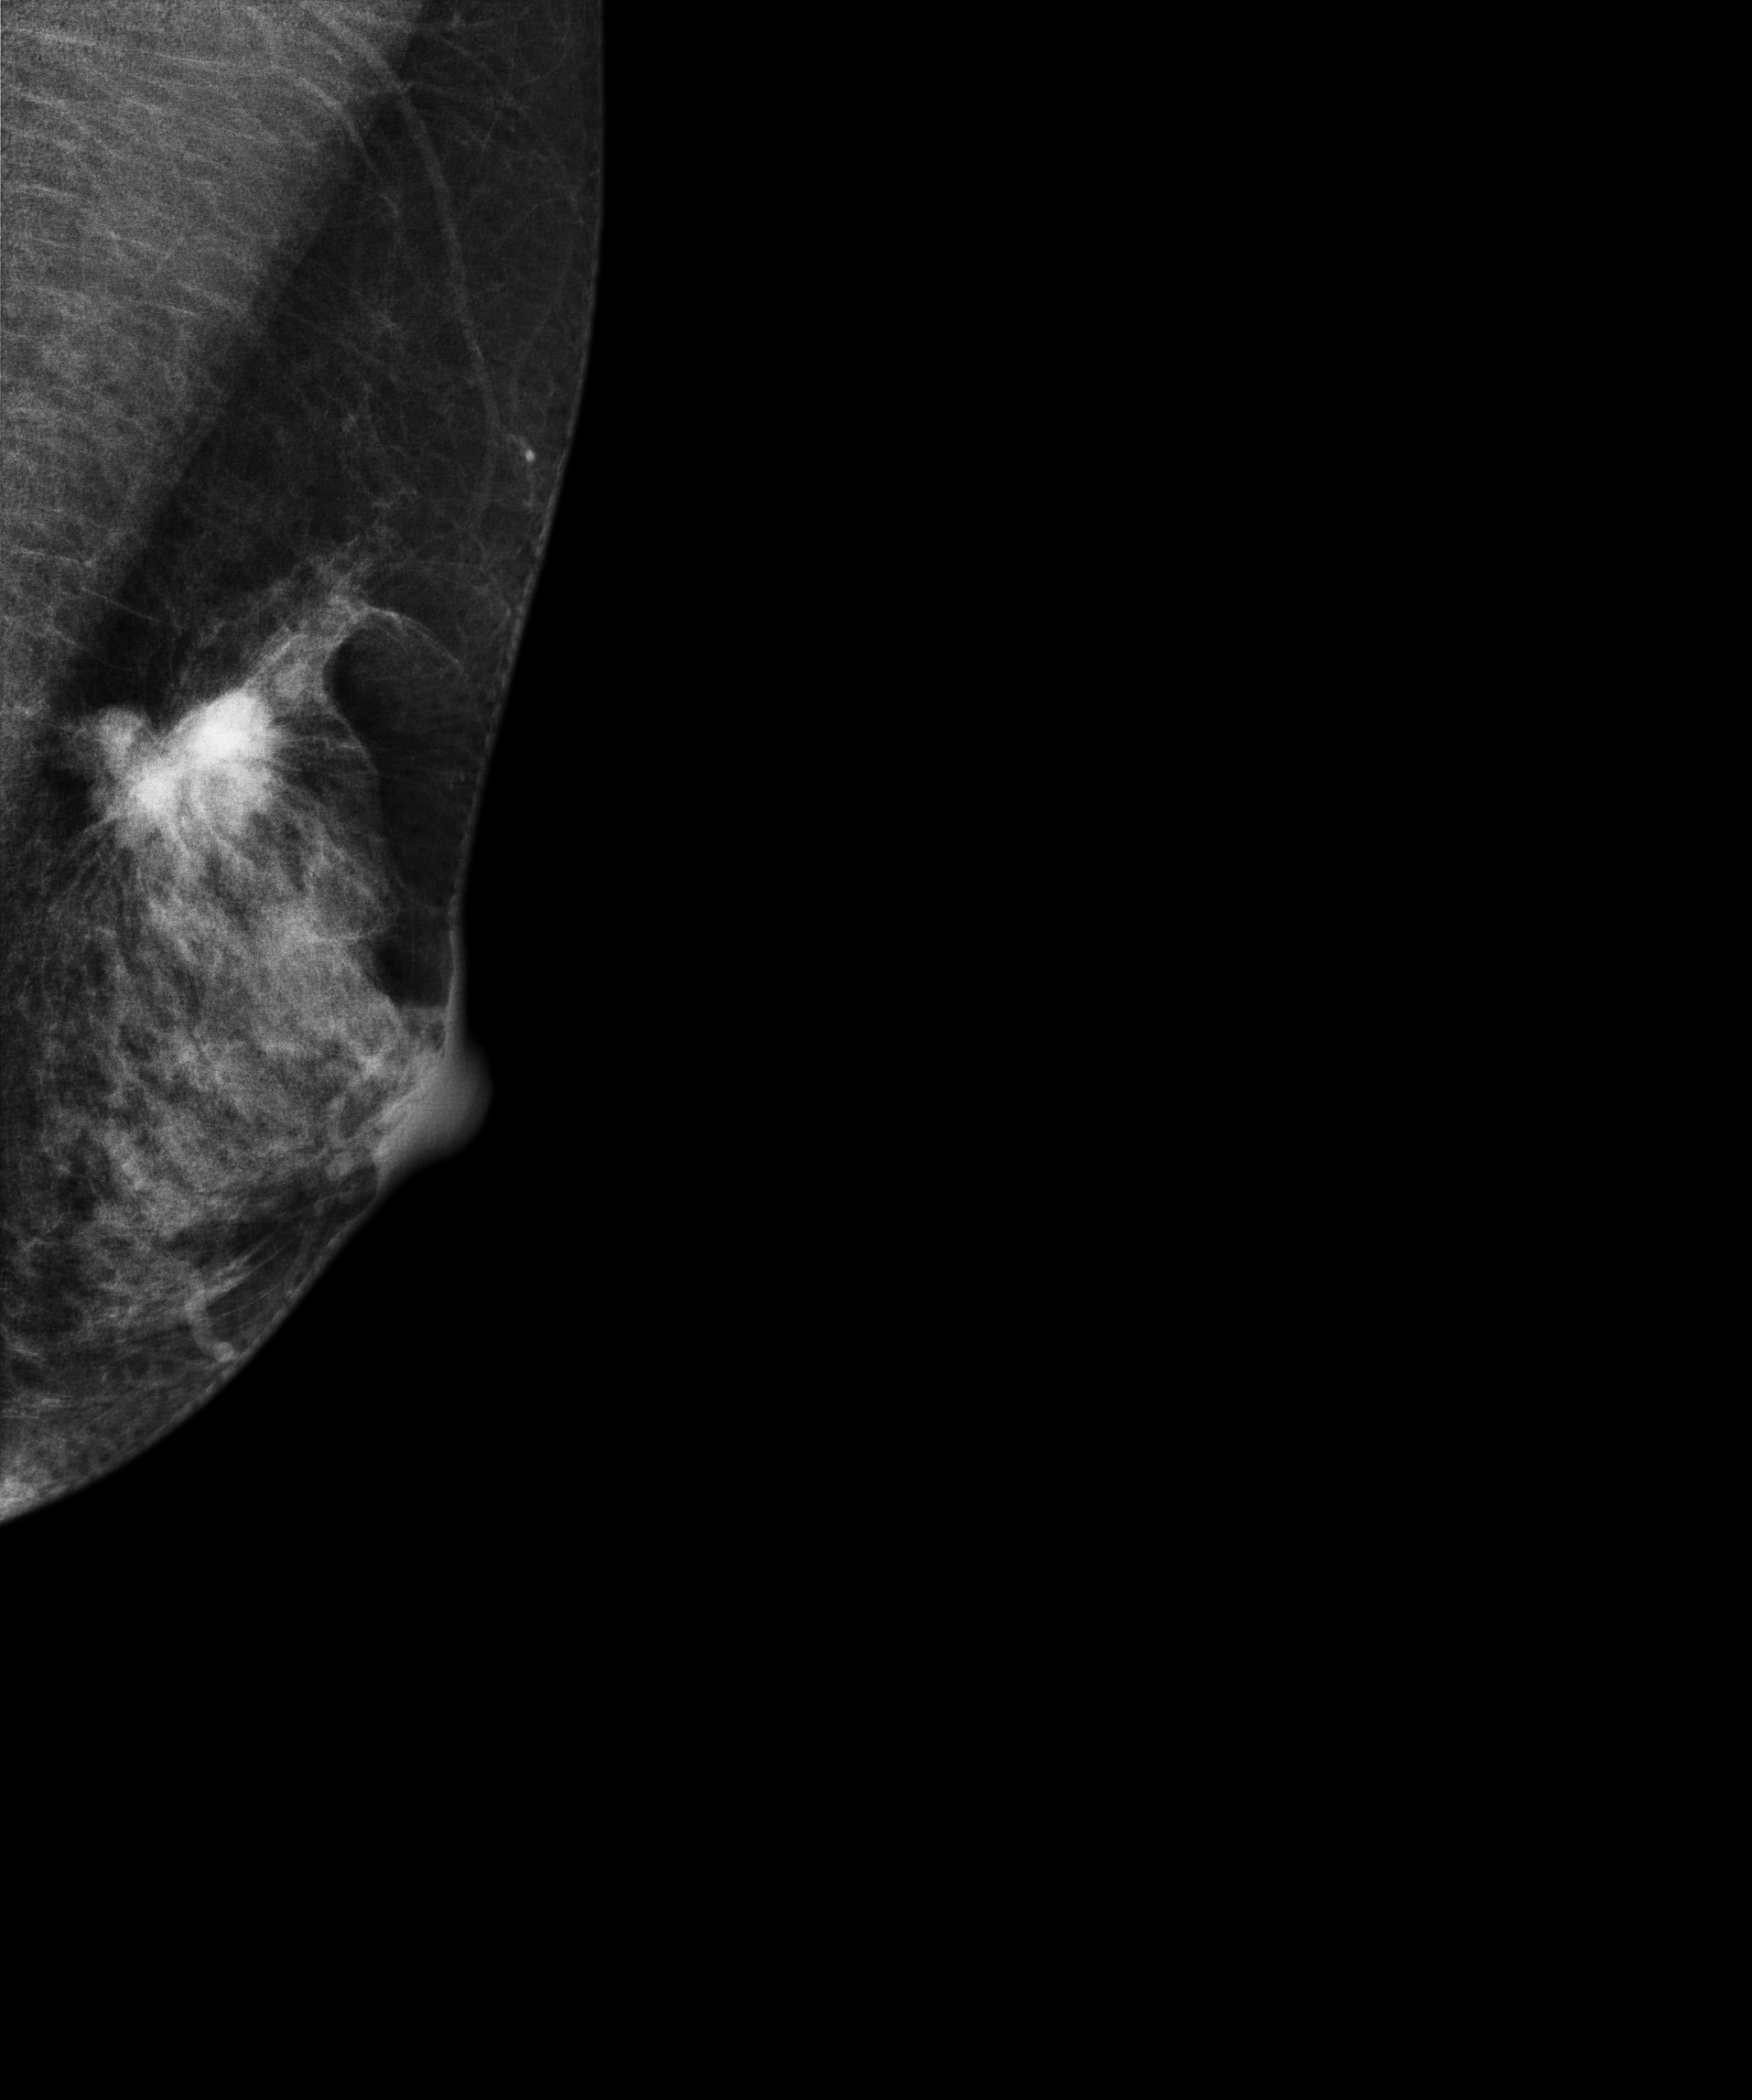
Medio-lateral oblique mammogram of the left breast. Patient age 52.
This breast has a mass, pathology-confirmed malignant.